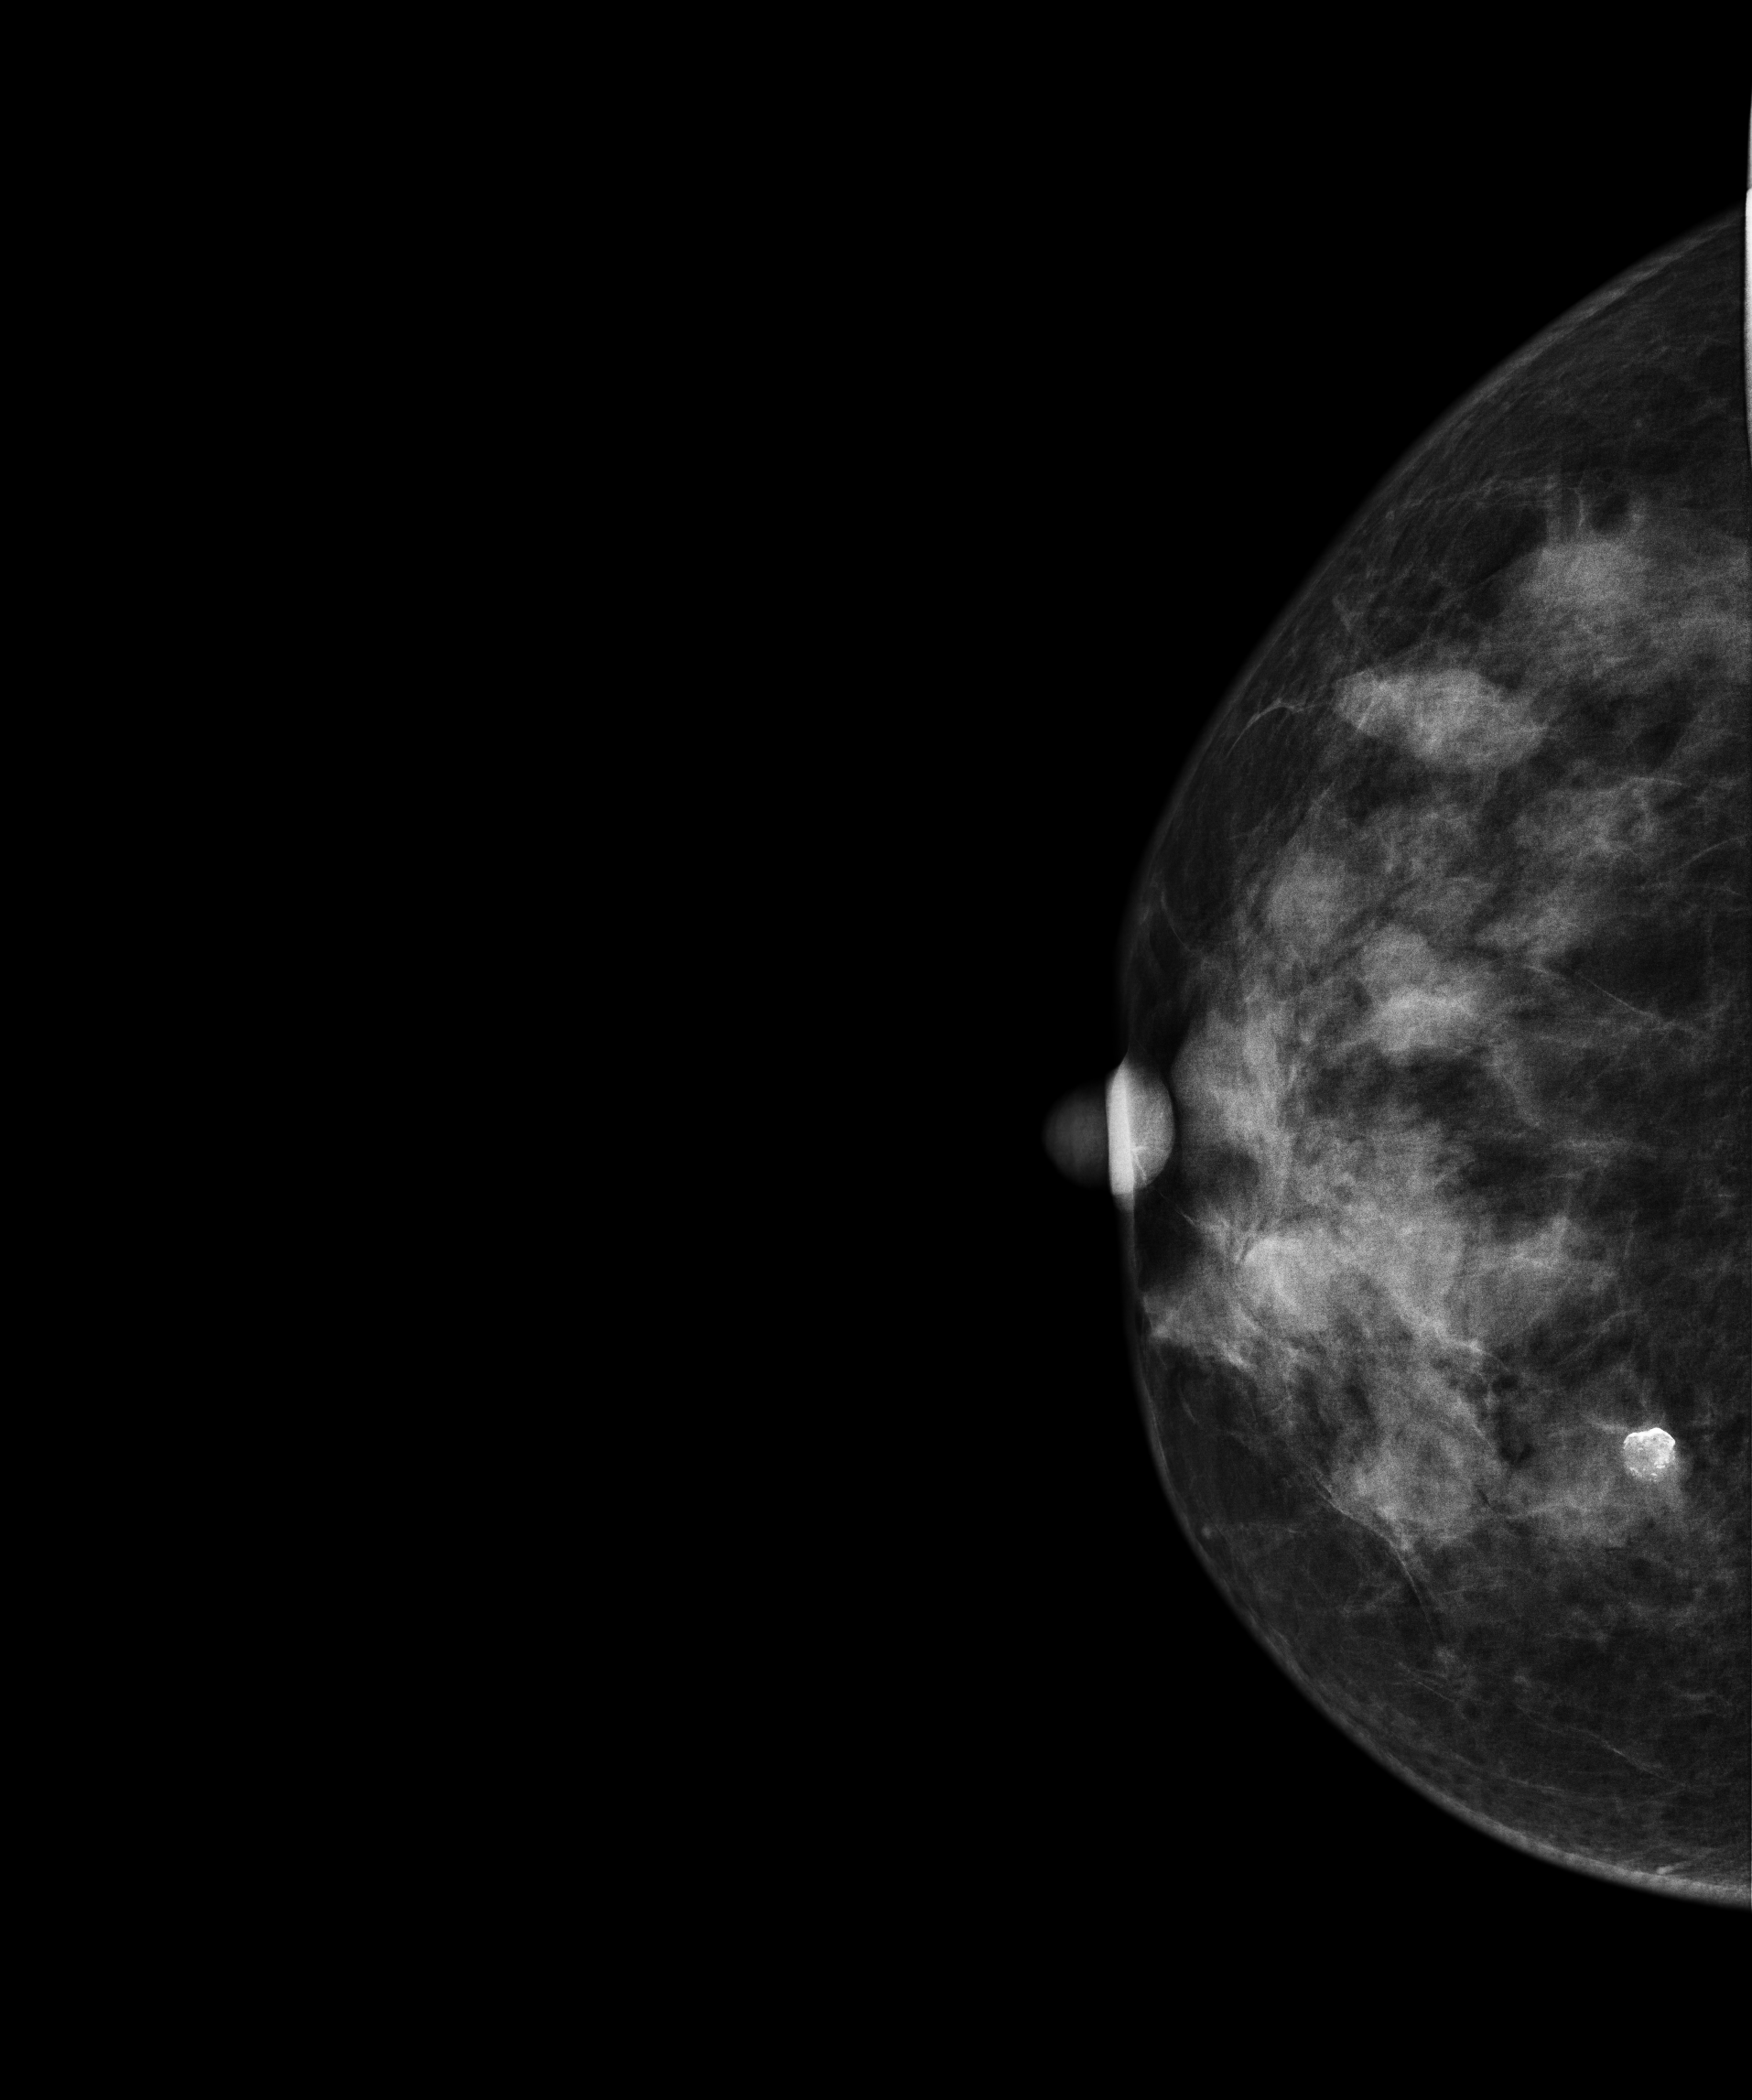
Mammogram, right breast, CC view. 39-year-old patient.
This breast has a mass and calcifications, biopsy-confirmed benign.